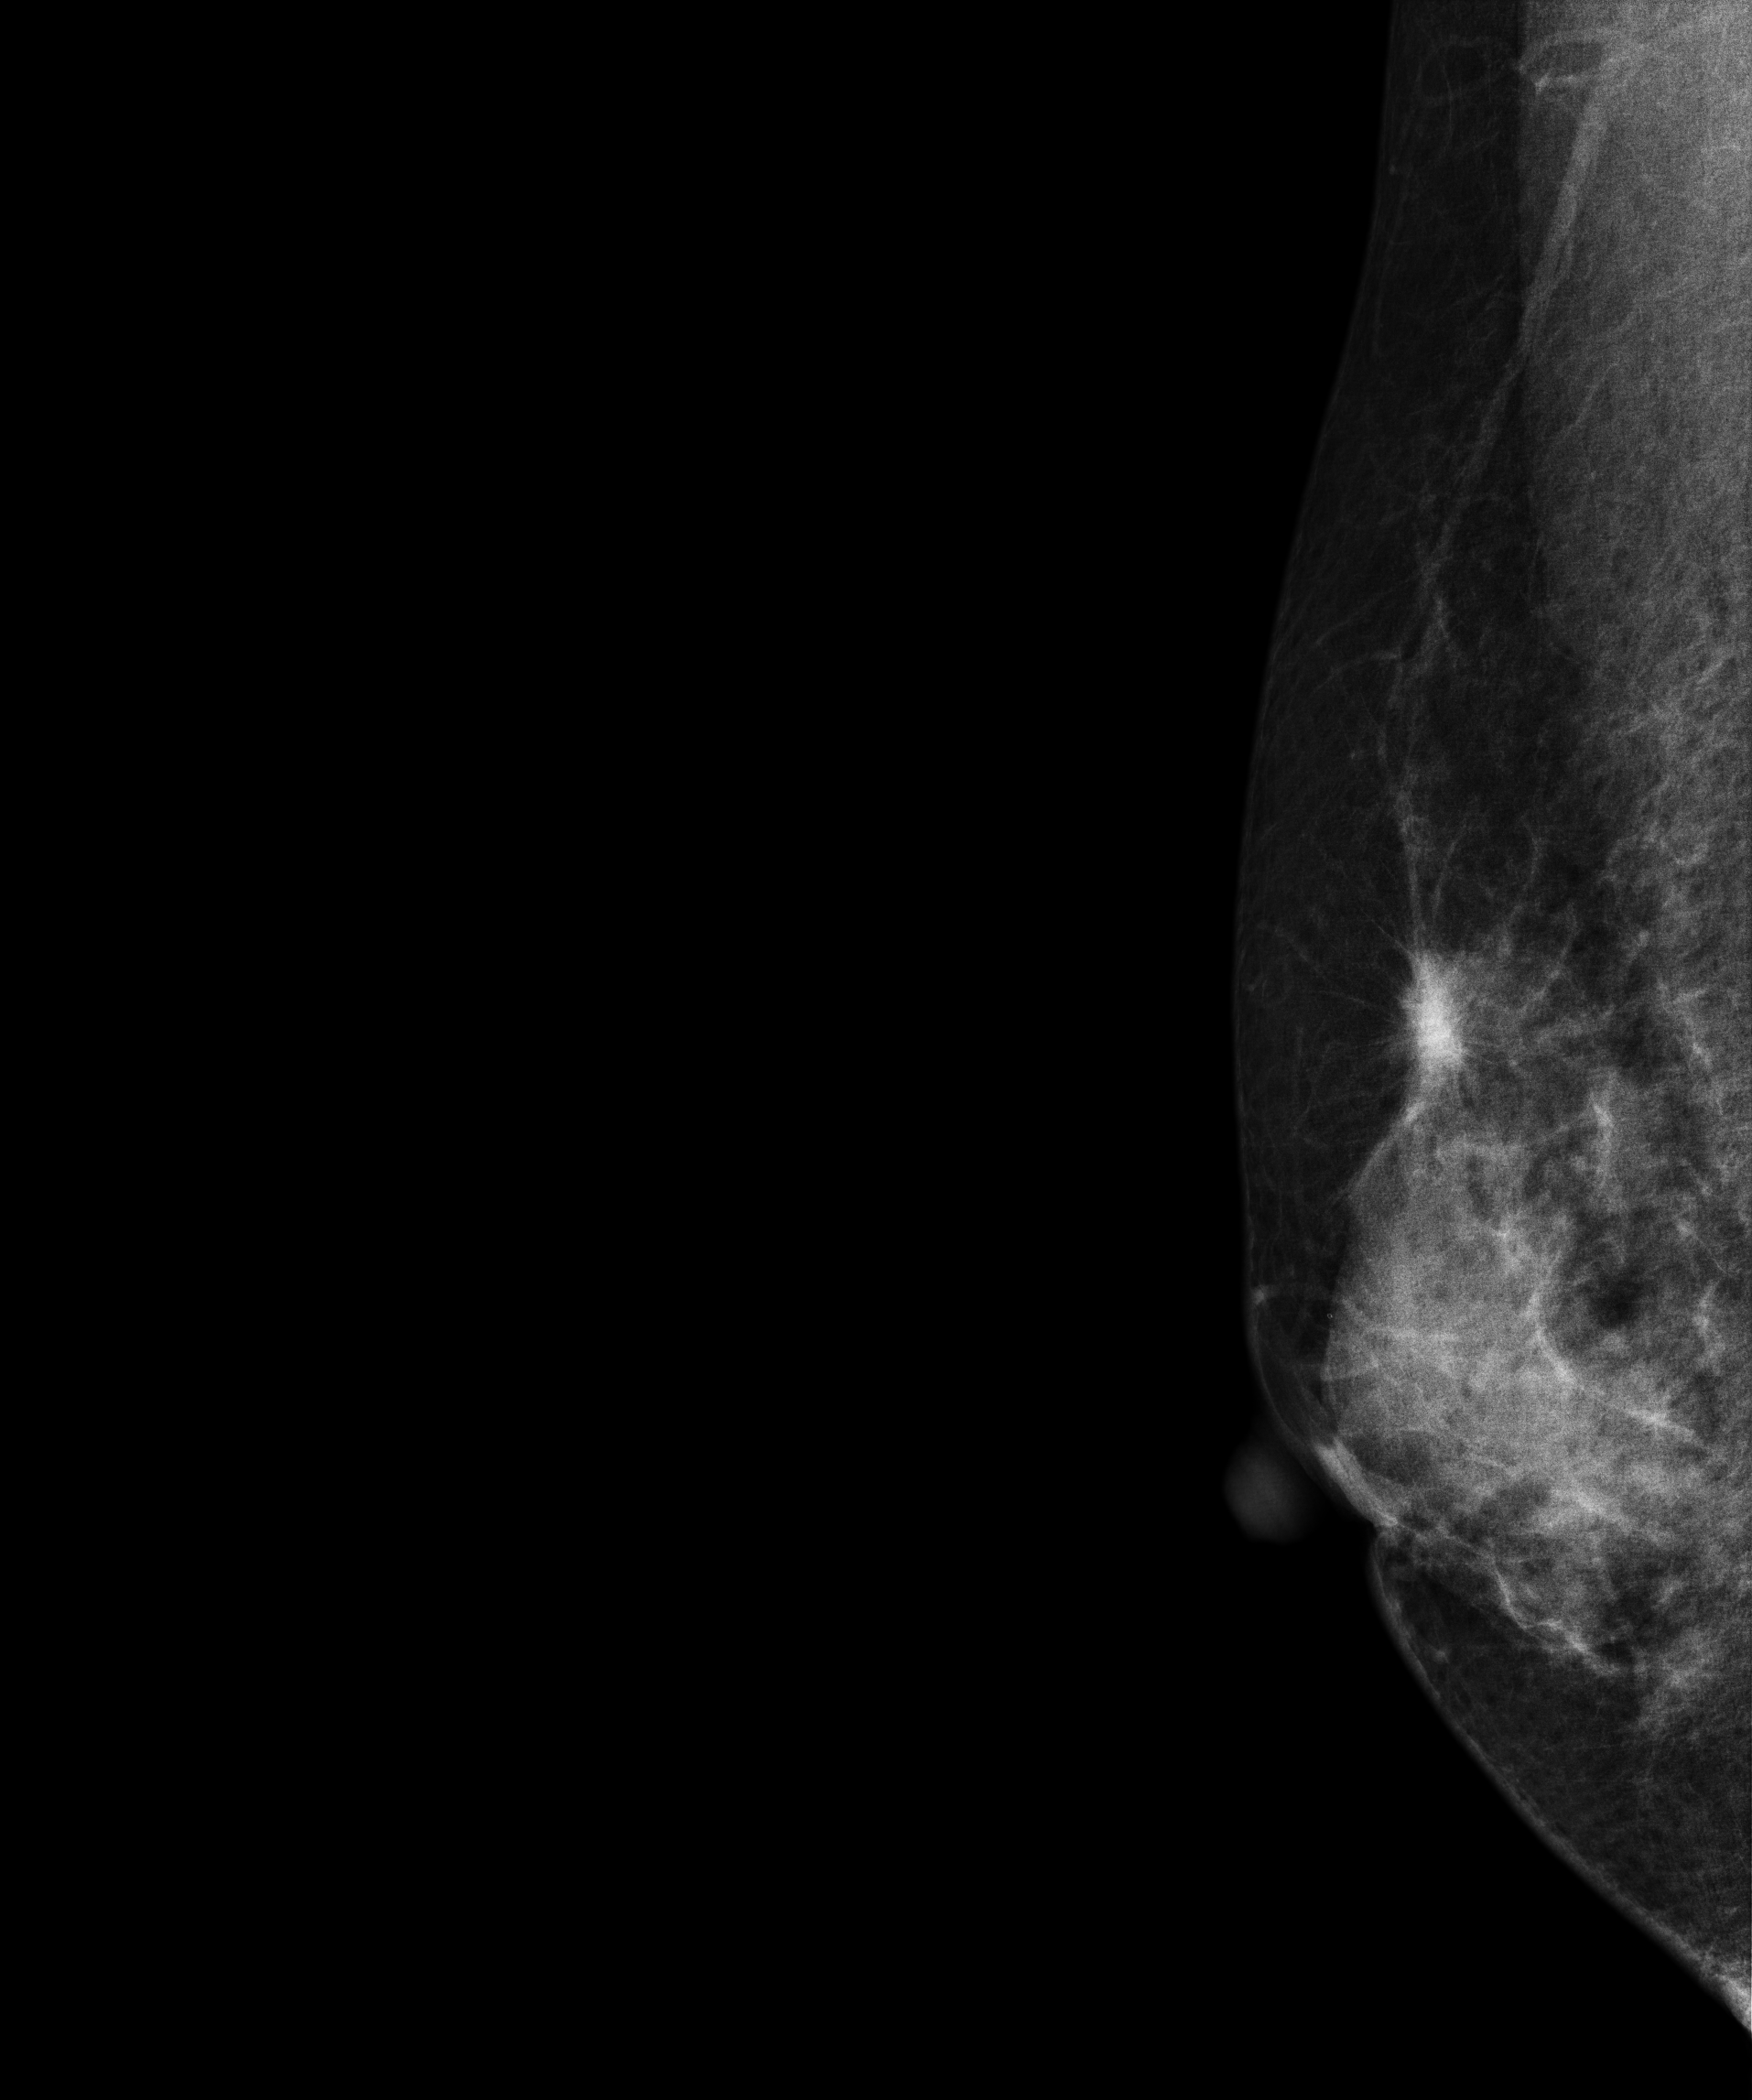
Mammogram, right breast, medio-lateral oblique view. 51-year-old patient.
This breast has a mass, biopsy-proven malignant. Molecular subtype: luminal B.